Digital mammography. Left breast, medio-lateral oblique projection. 66-year-old patient.
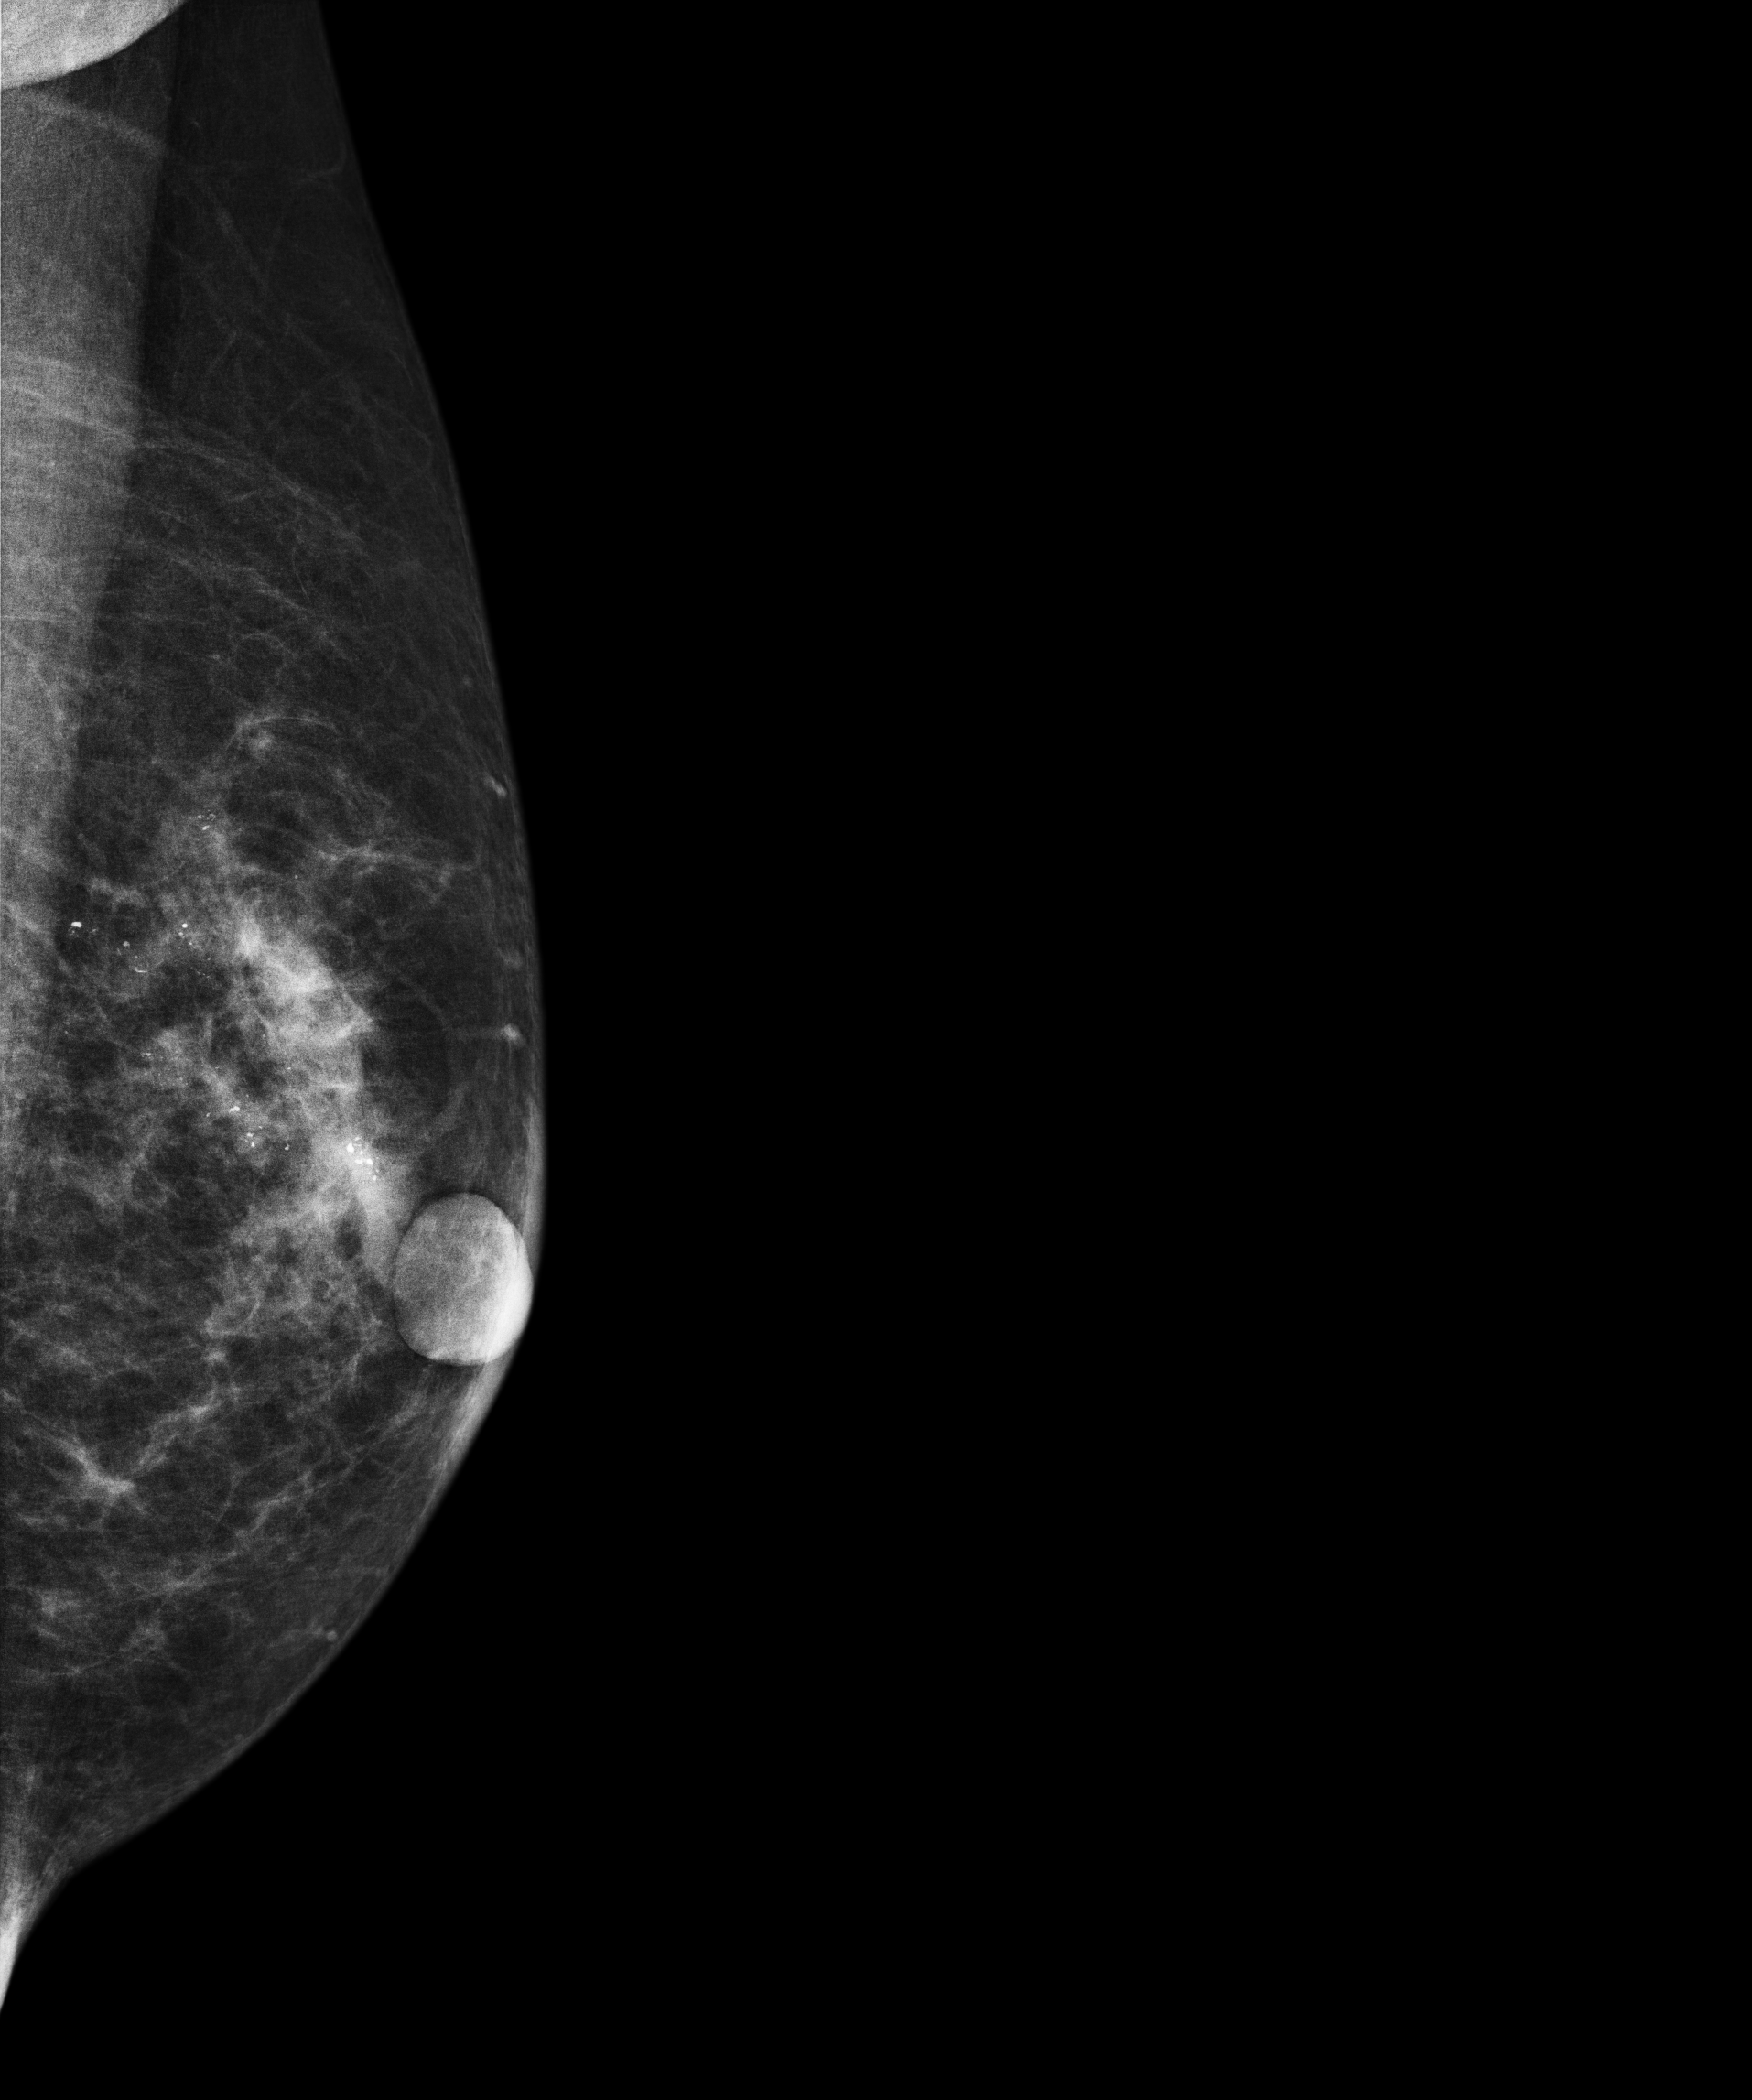
This breast has a mass and calcifications, biopsy-confirmed malignant. Molecular subtype: luminal B.